Cranio-caudal mammogram of the left breast. 53 y/o patient.
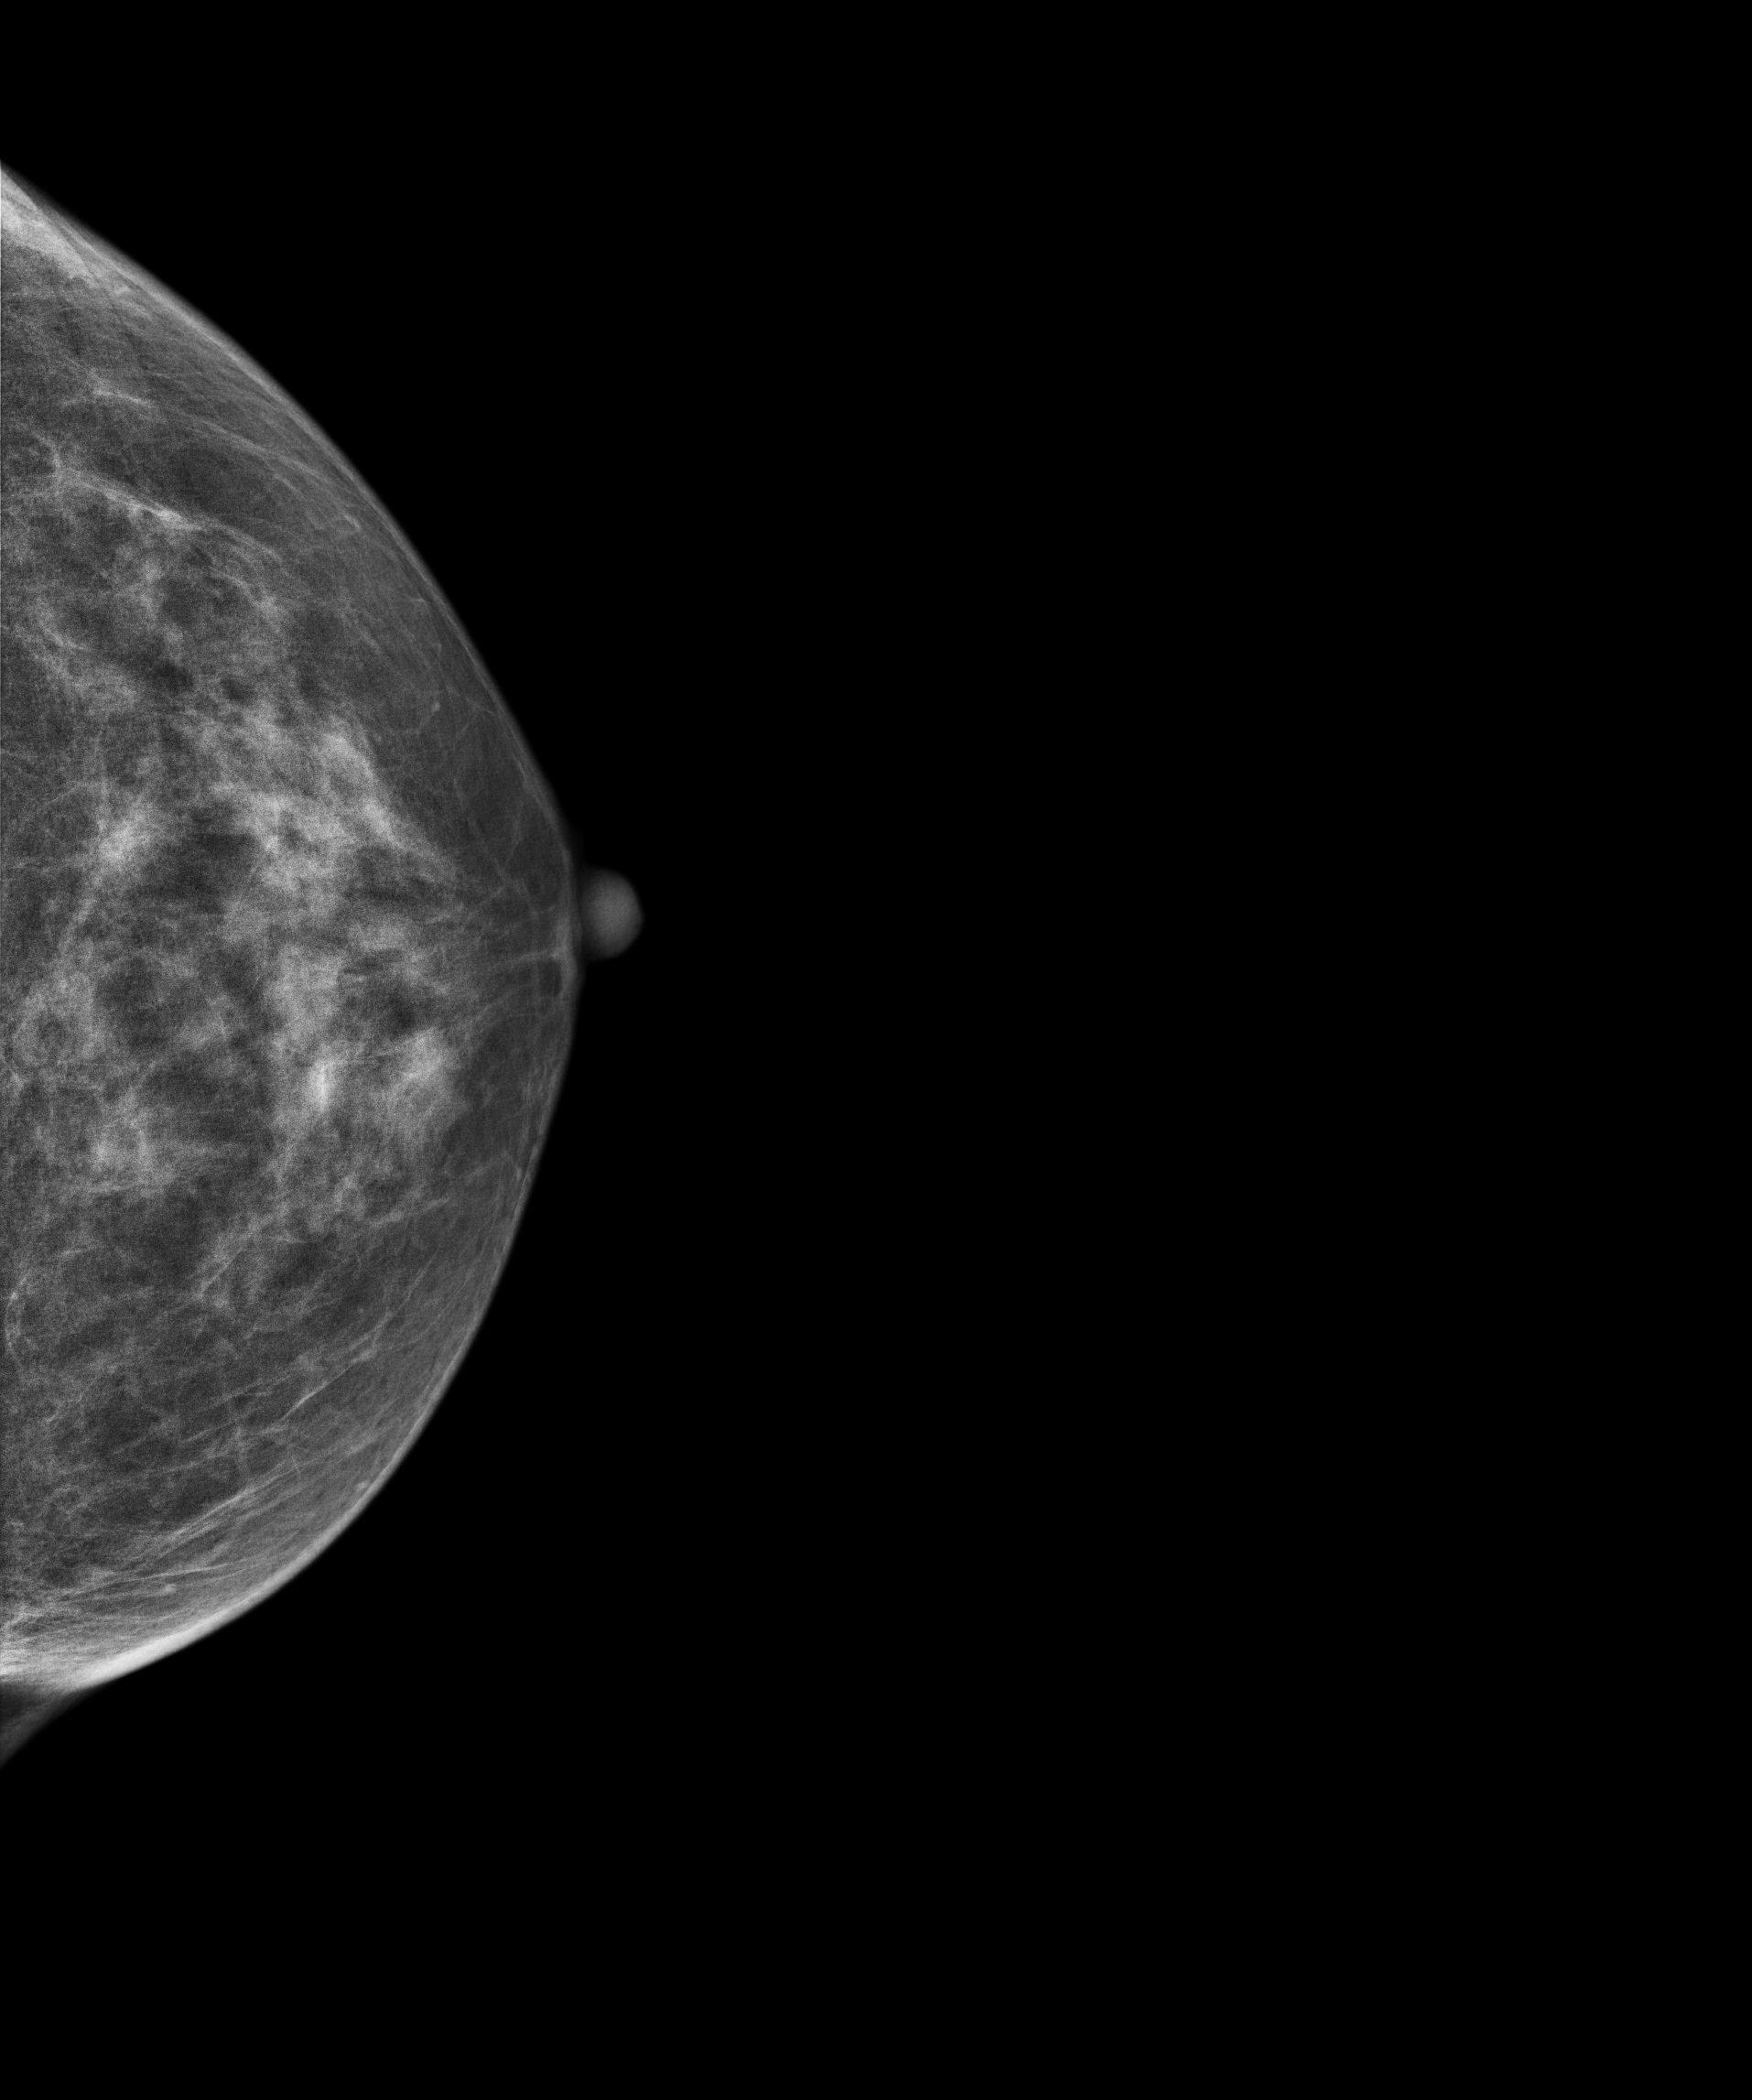
Contralateral breast — no documented abnormality on this side.